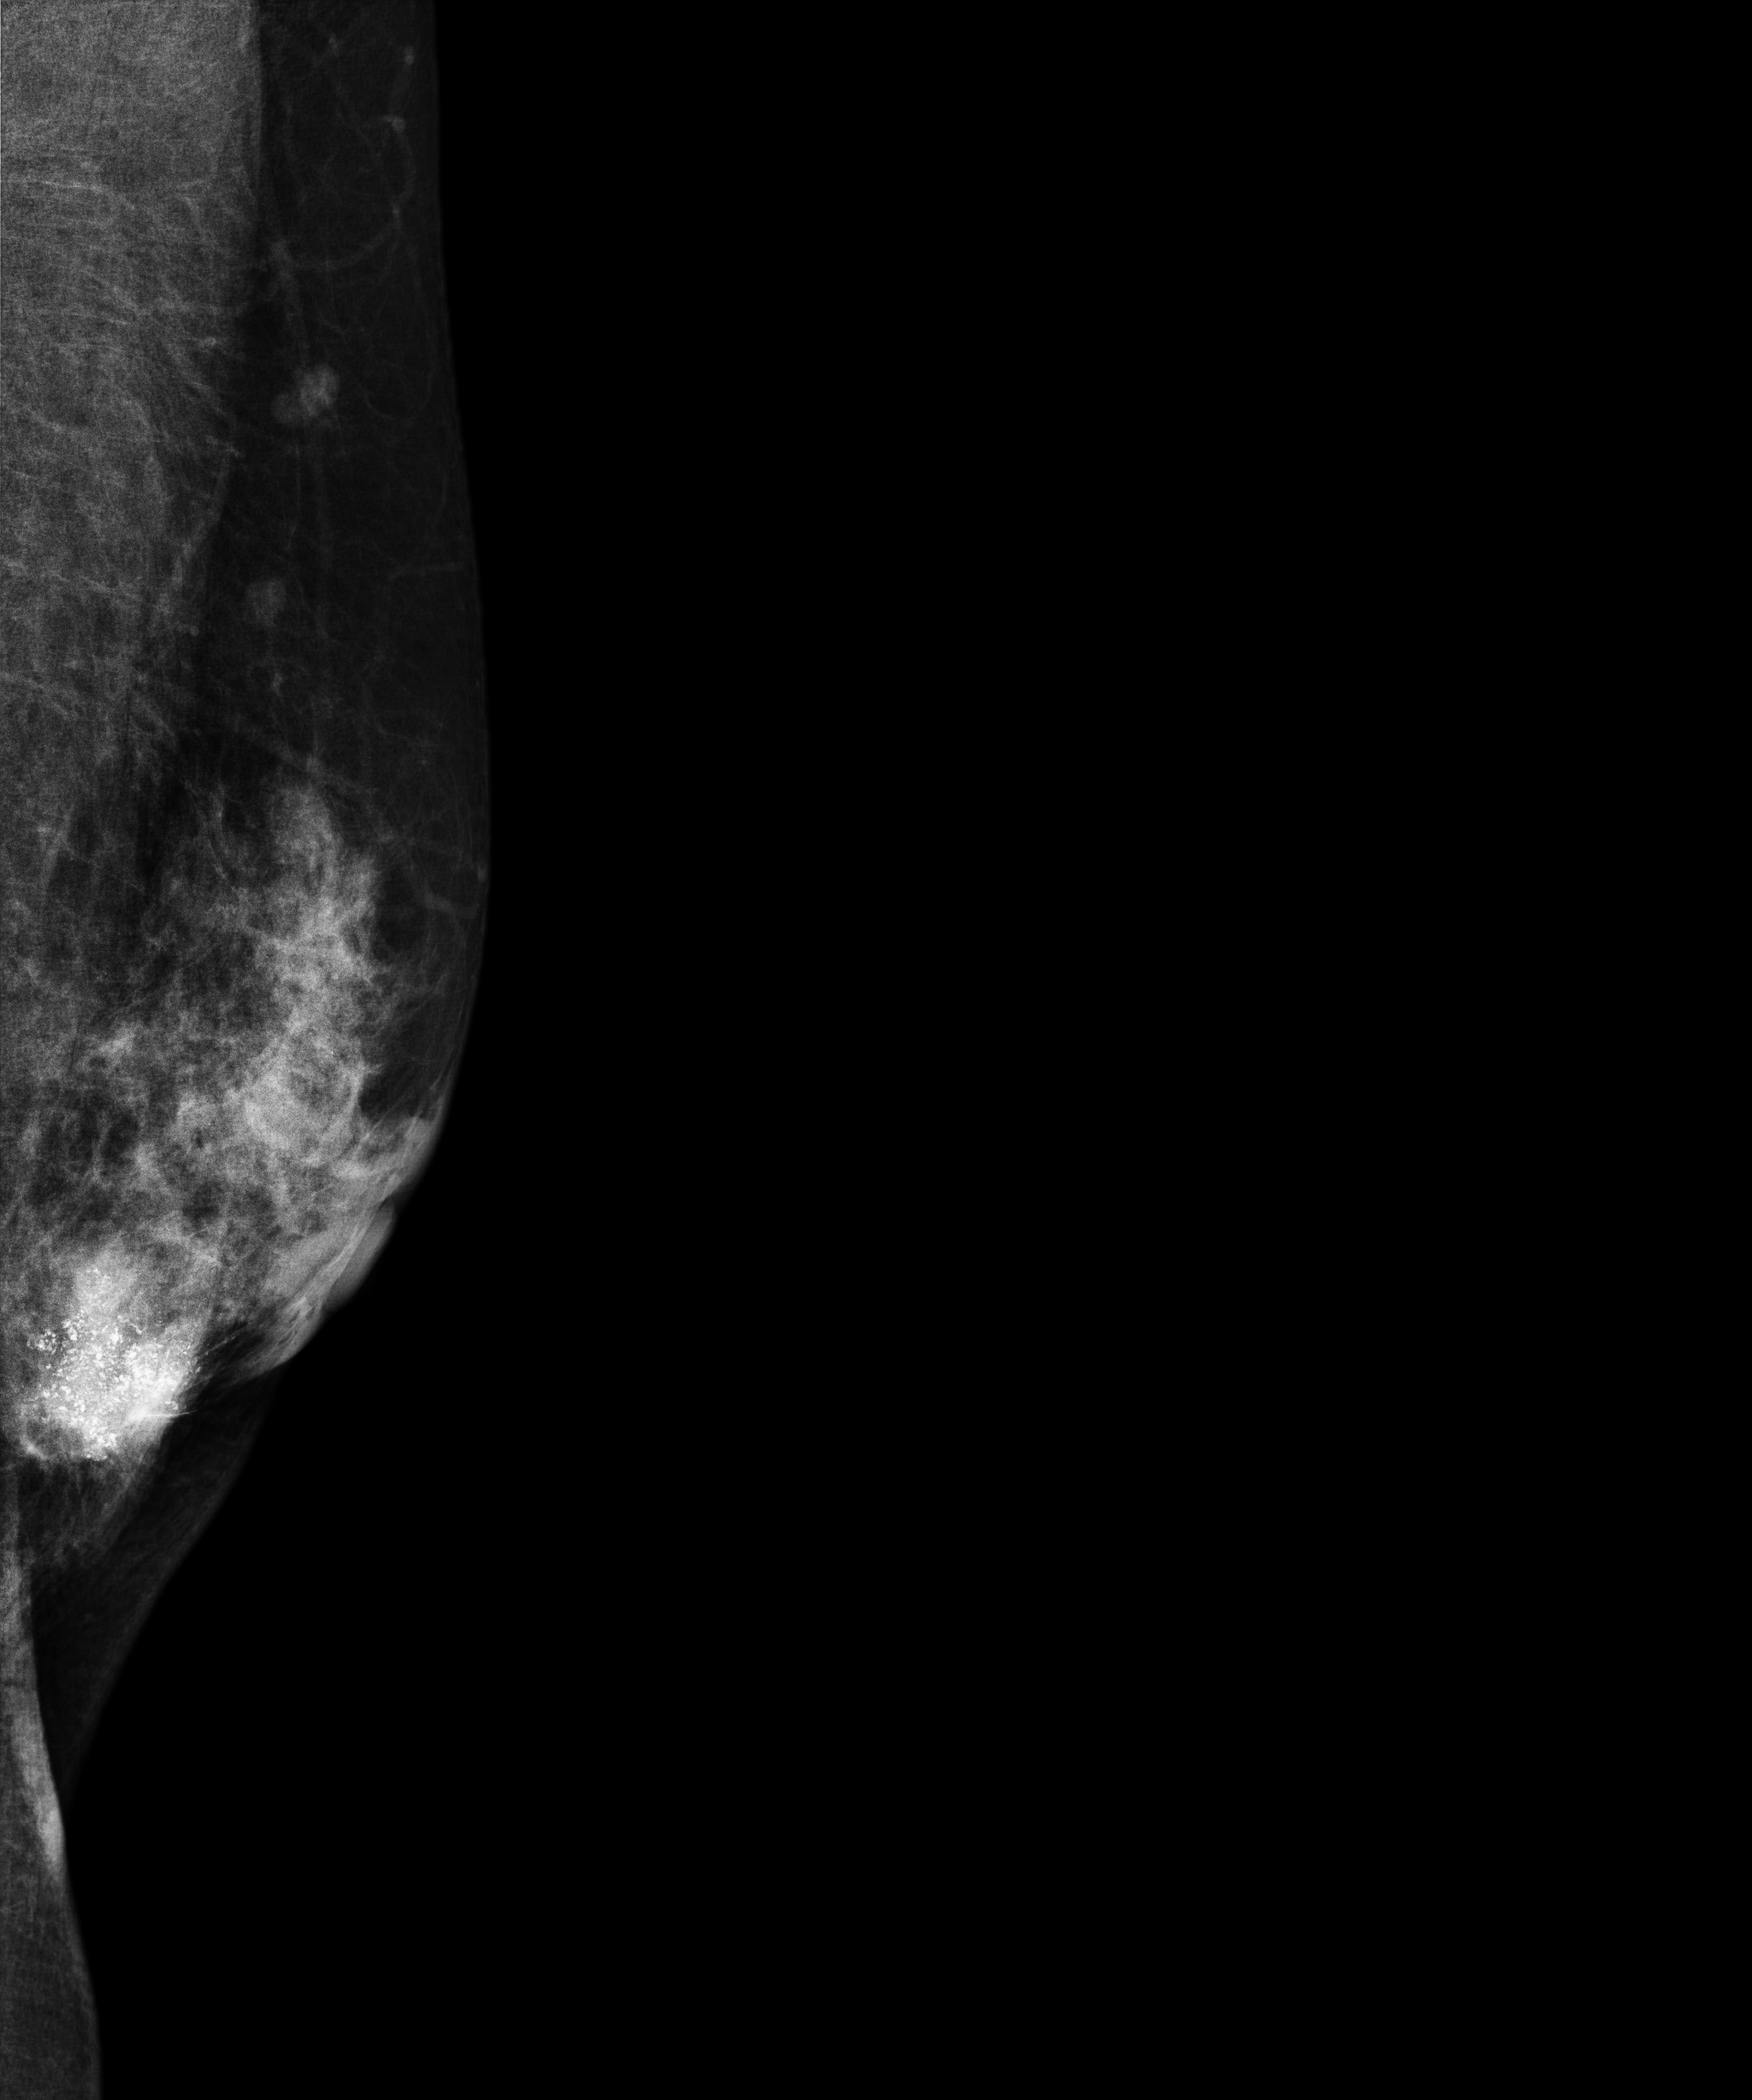
MLO mammogram of the left breast. Patient age 47.
This breast has calcifications, biopsy-proven malignant. Molecular subtype: luminal A.